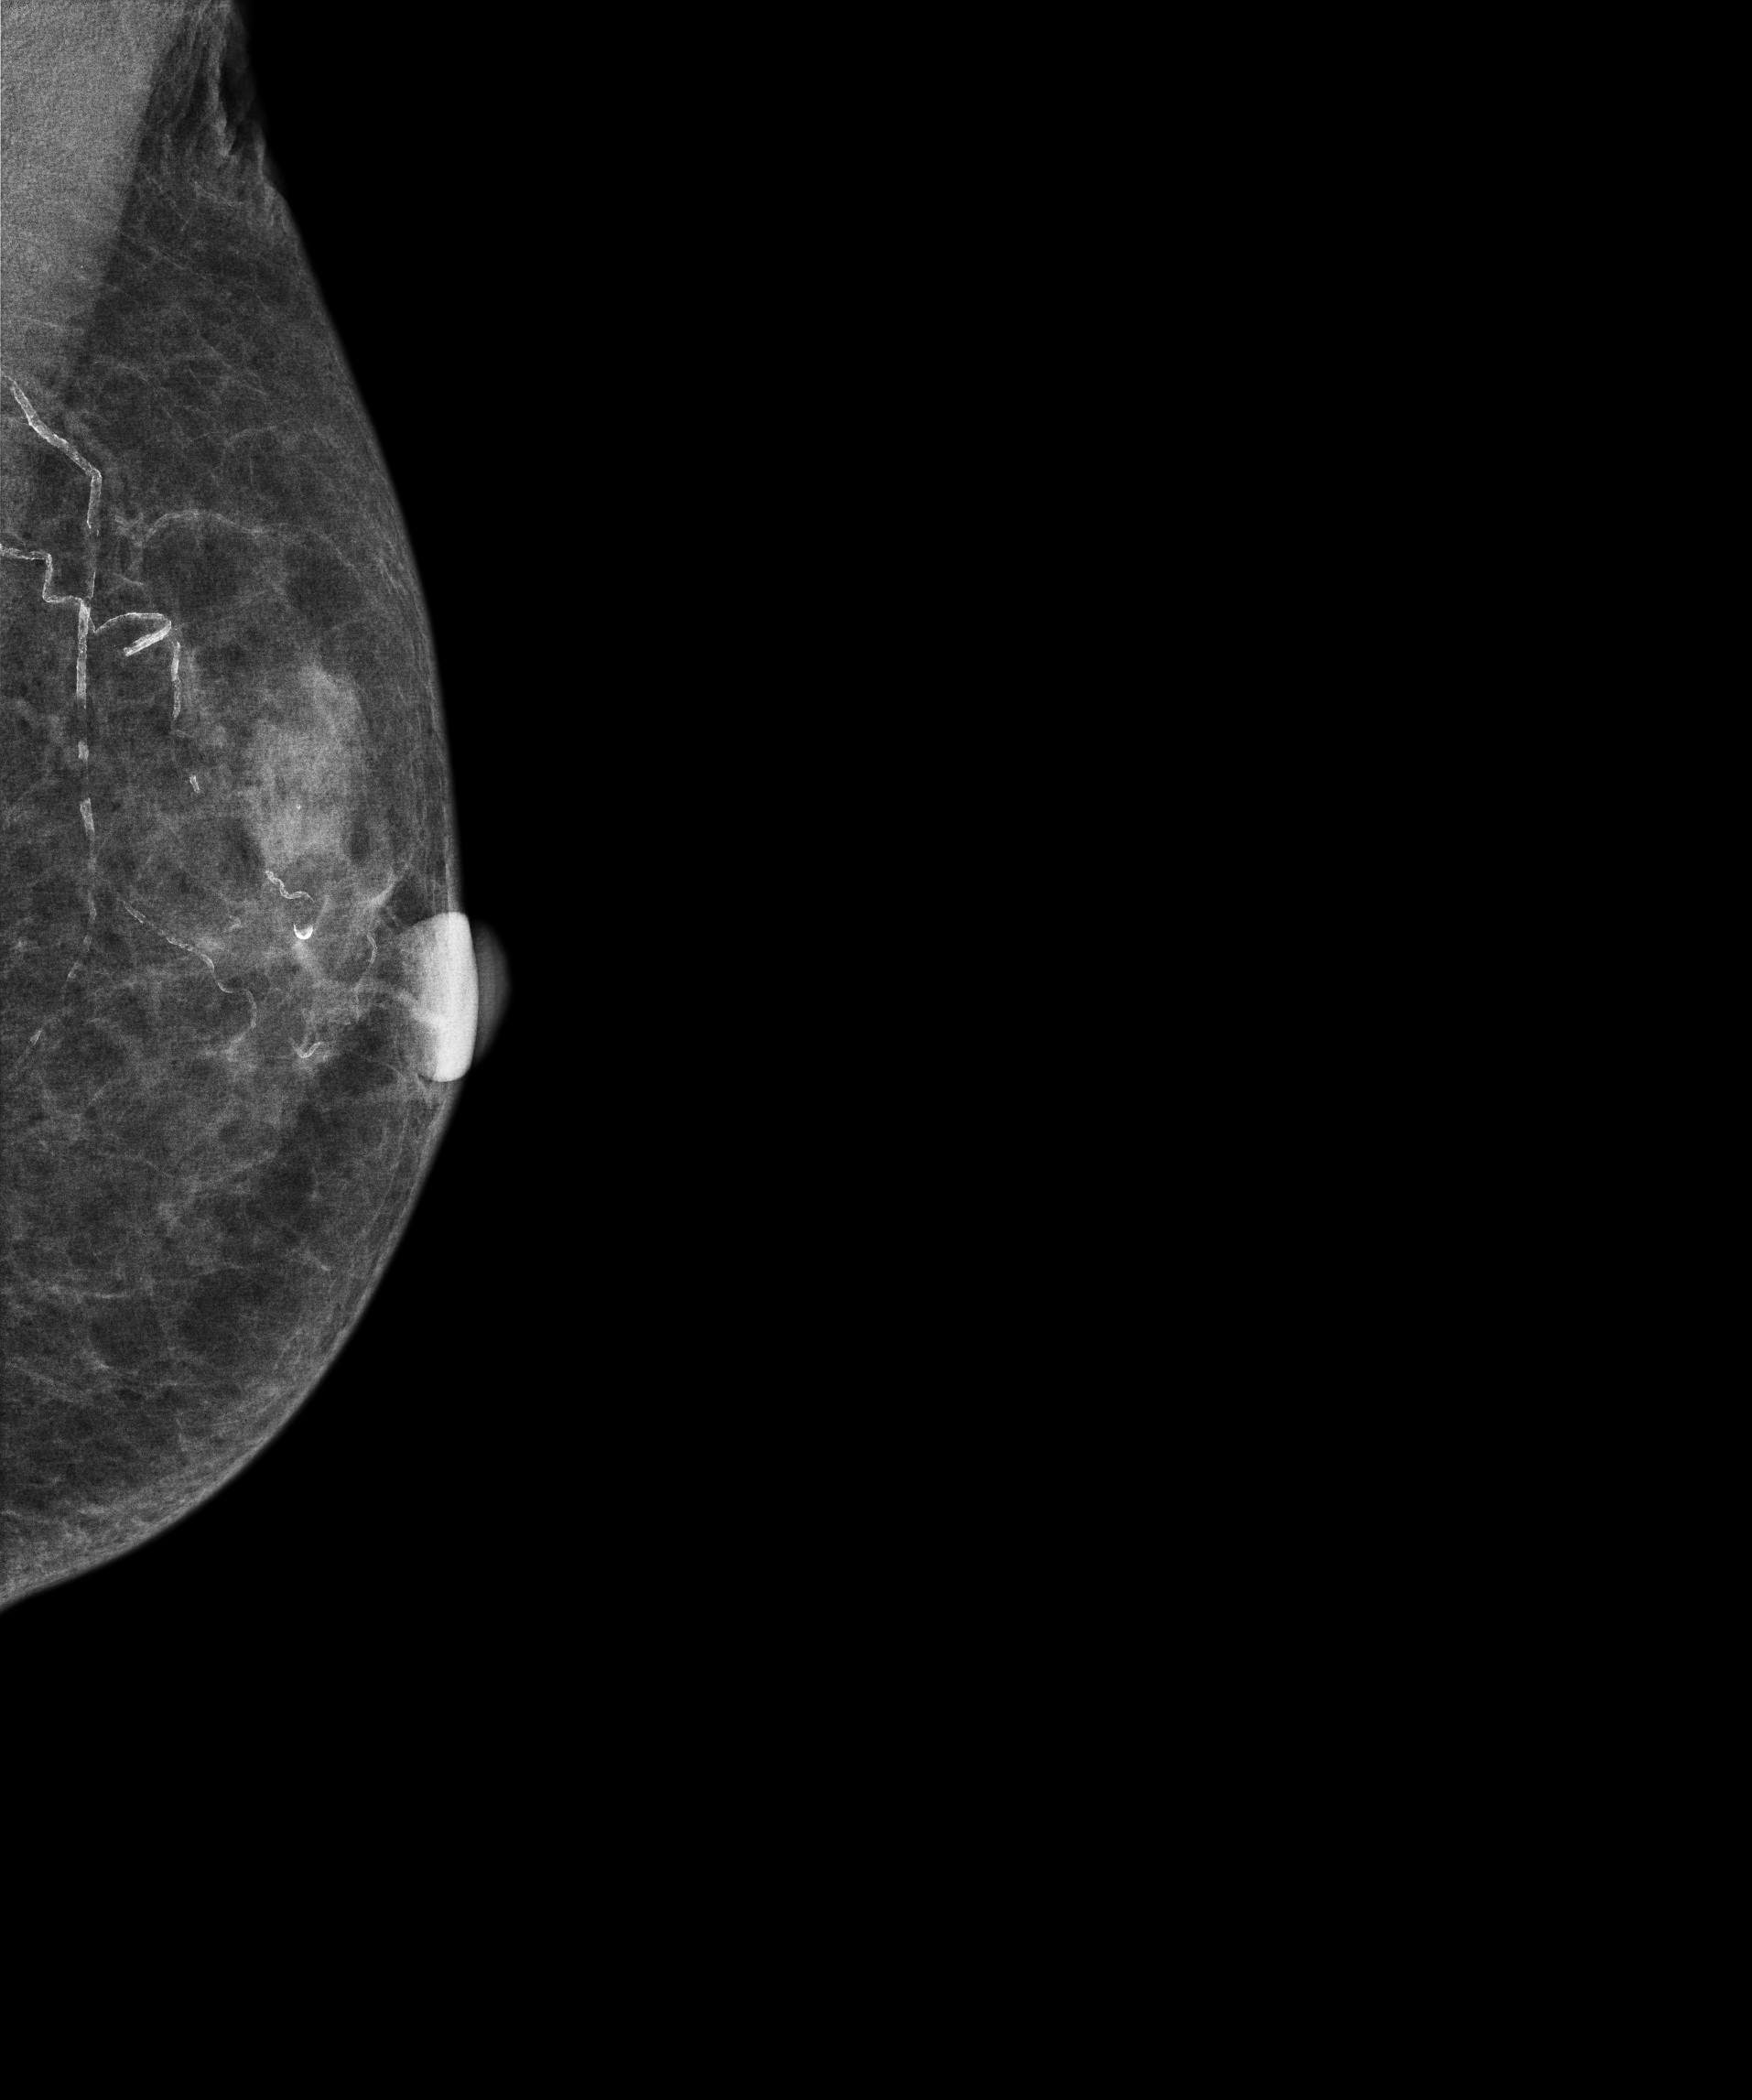
Digital mammography. Left breast, medio-lateral oblique projection. 81 y/o patient.
Contralateral breast — no documented abnormality on this side.